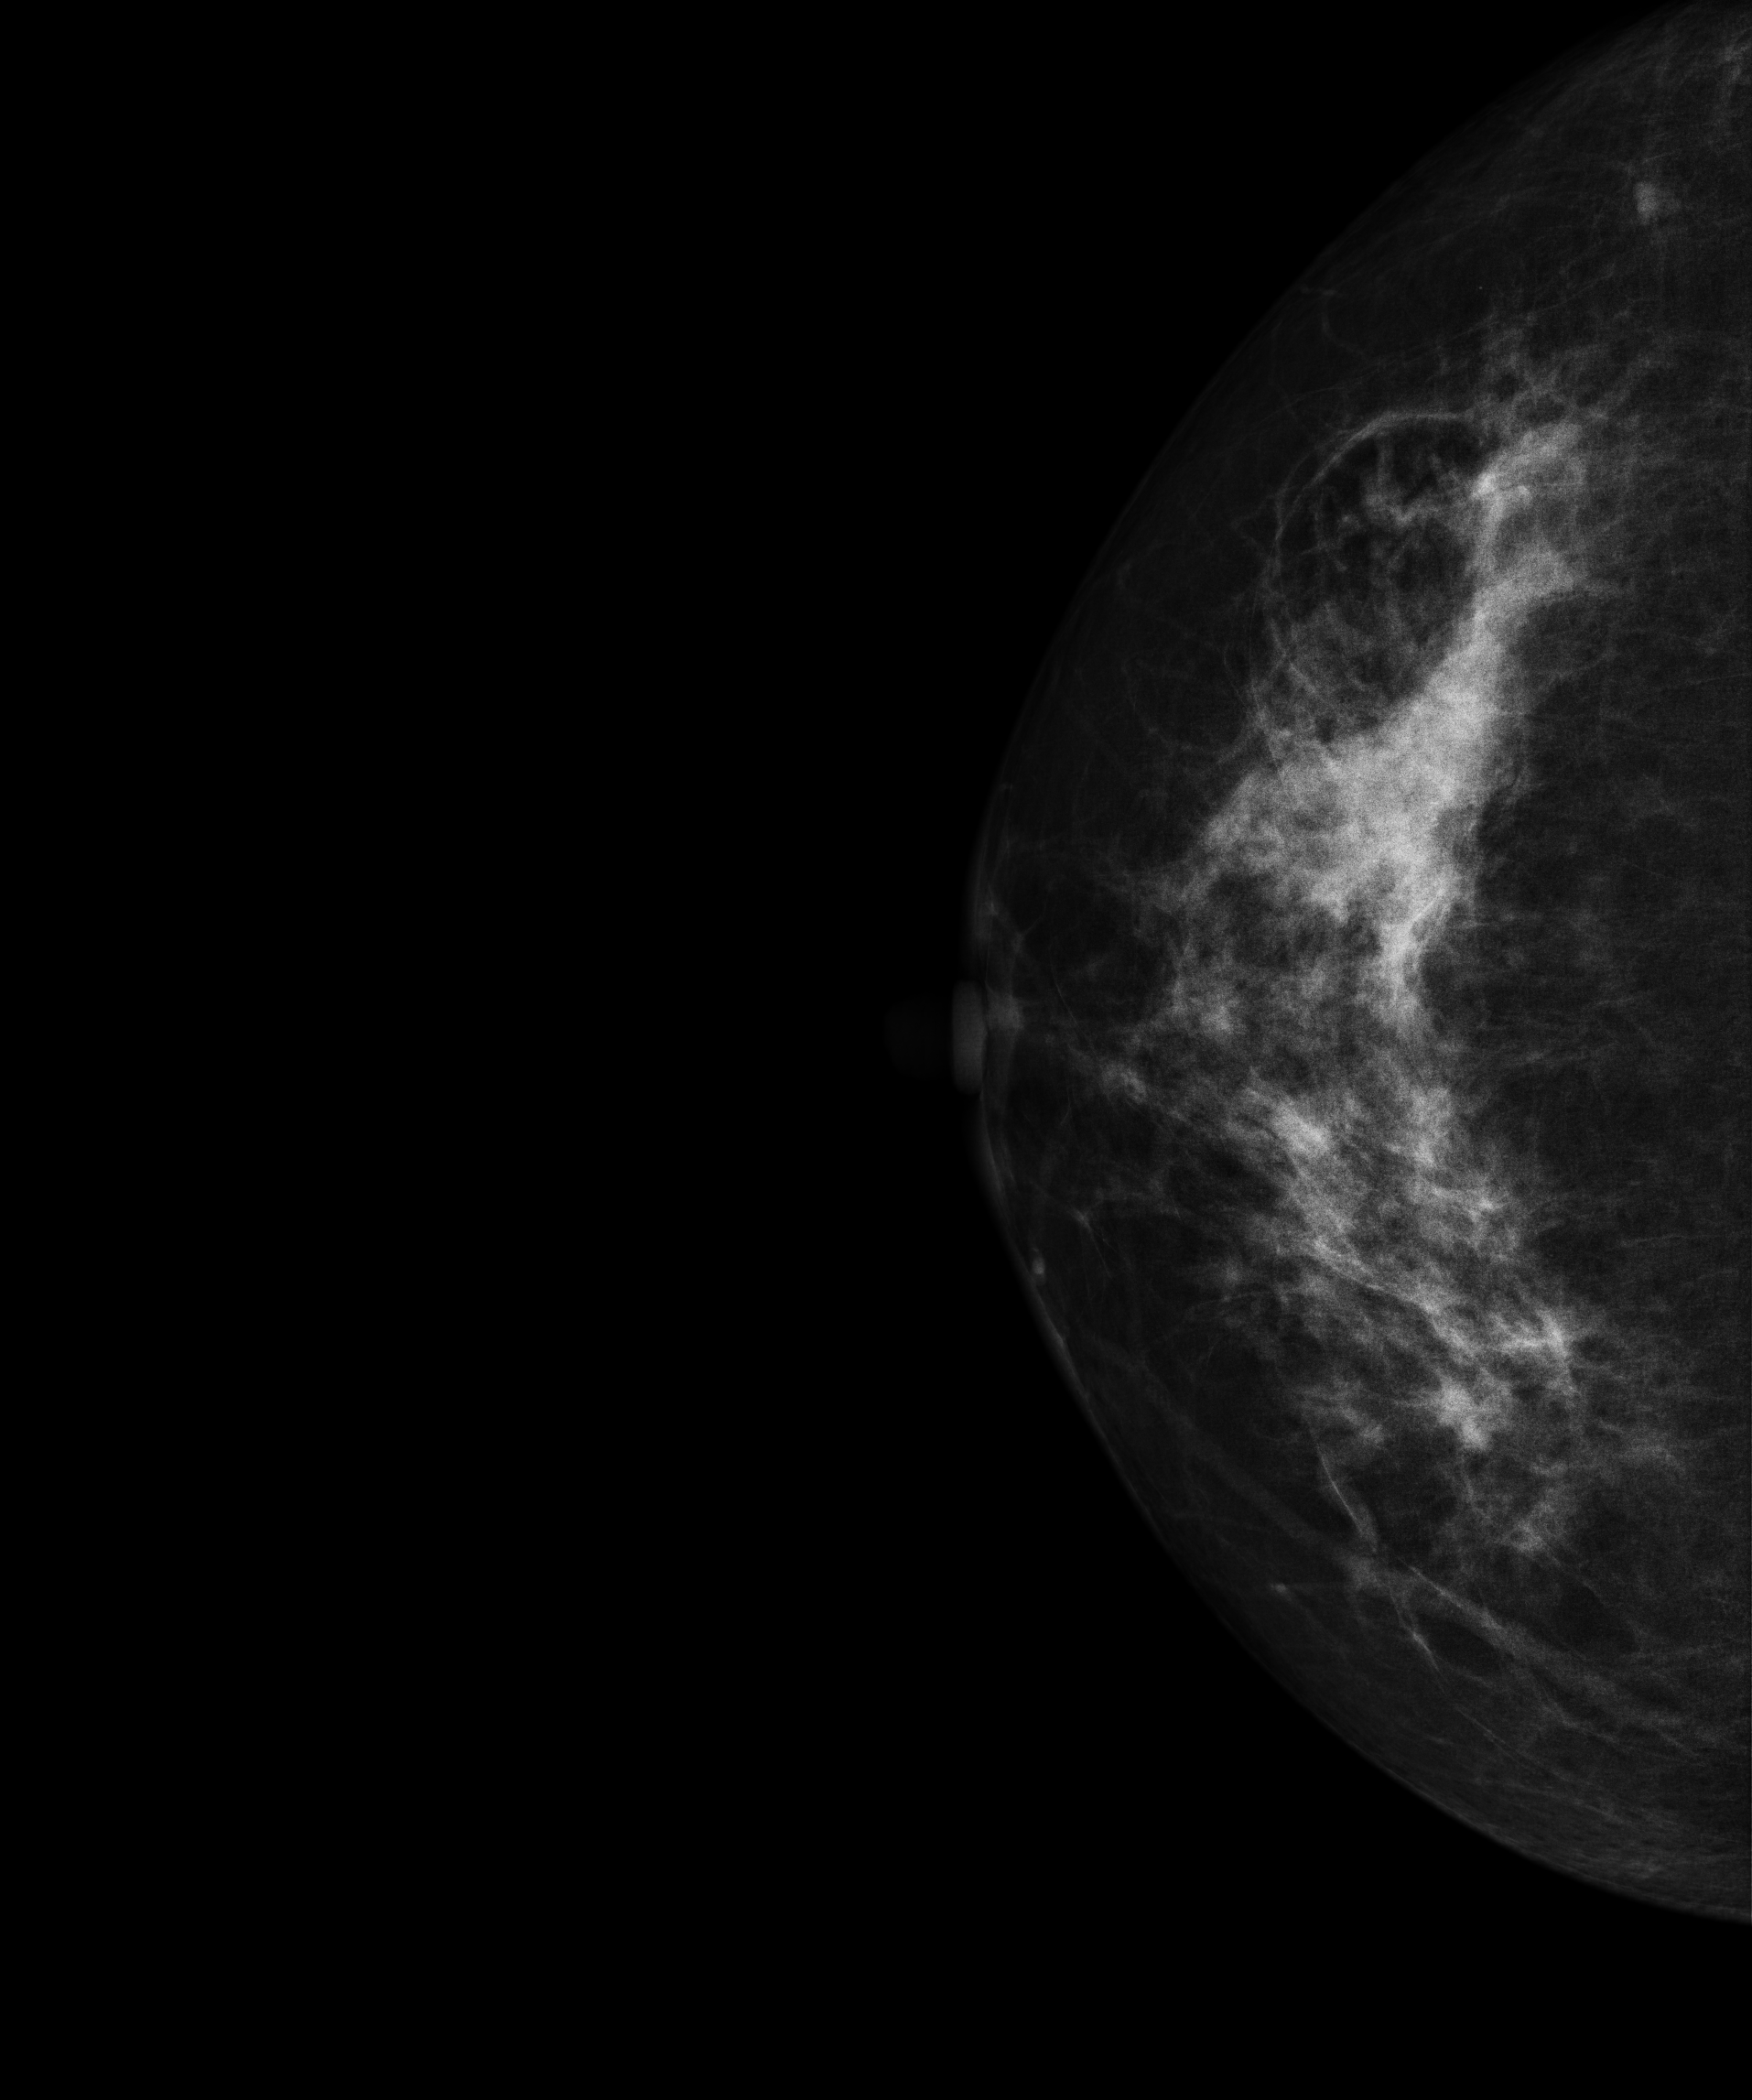
Right-breast mammogram, cranio-caudal. 51 y/o patient.
This breast has a mass, biopsy-confirmed malignant. Molecular subtype: luminal B.